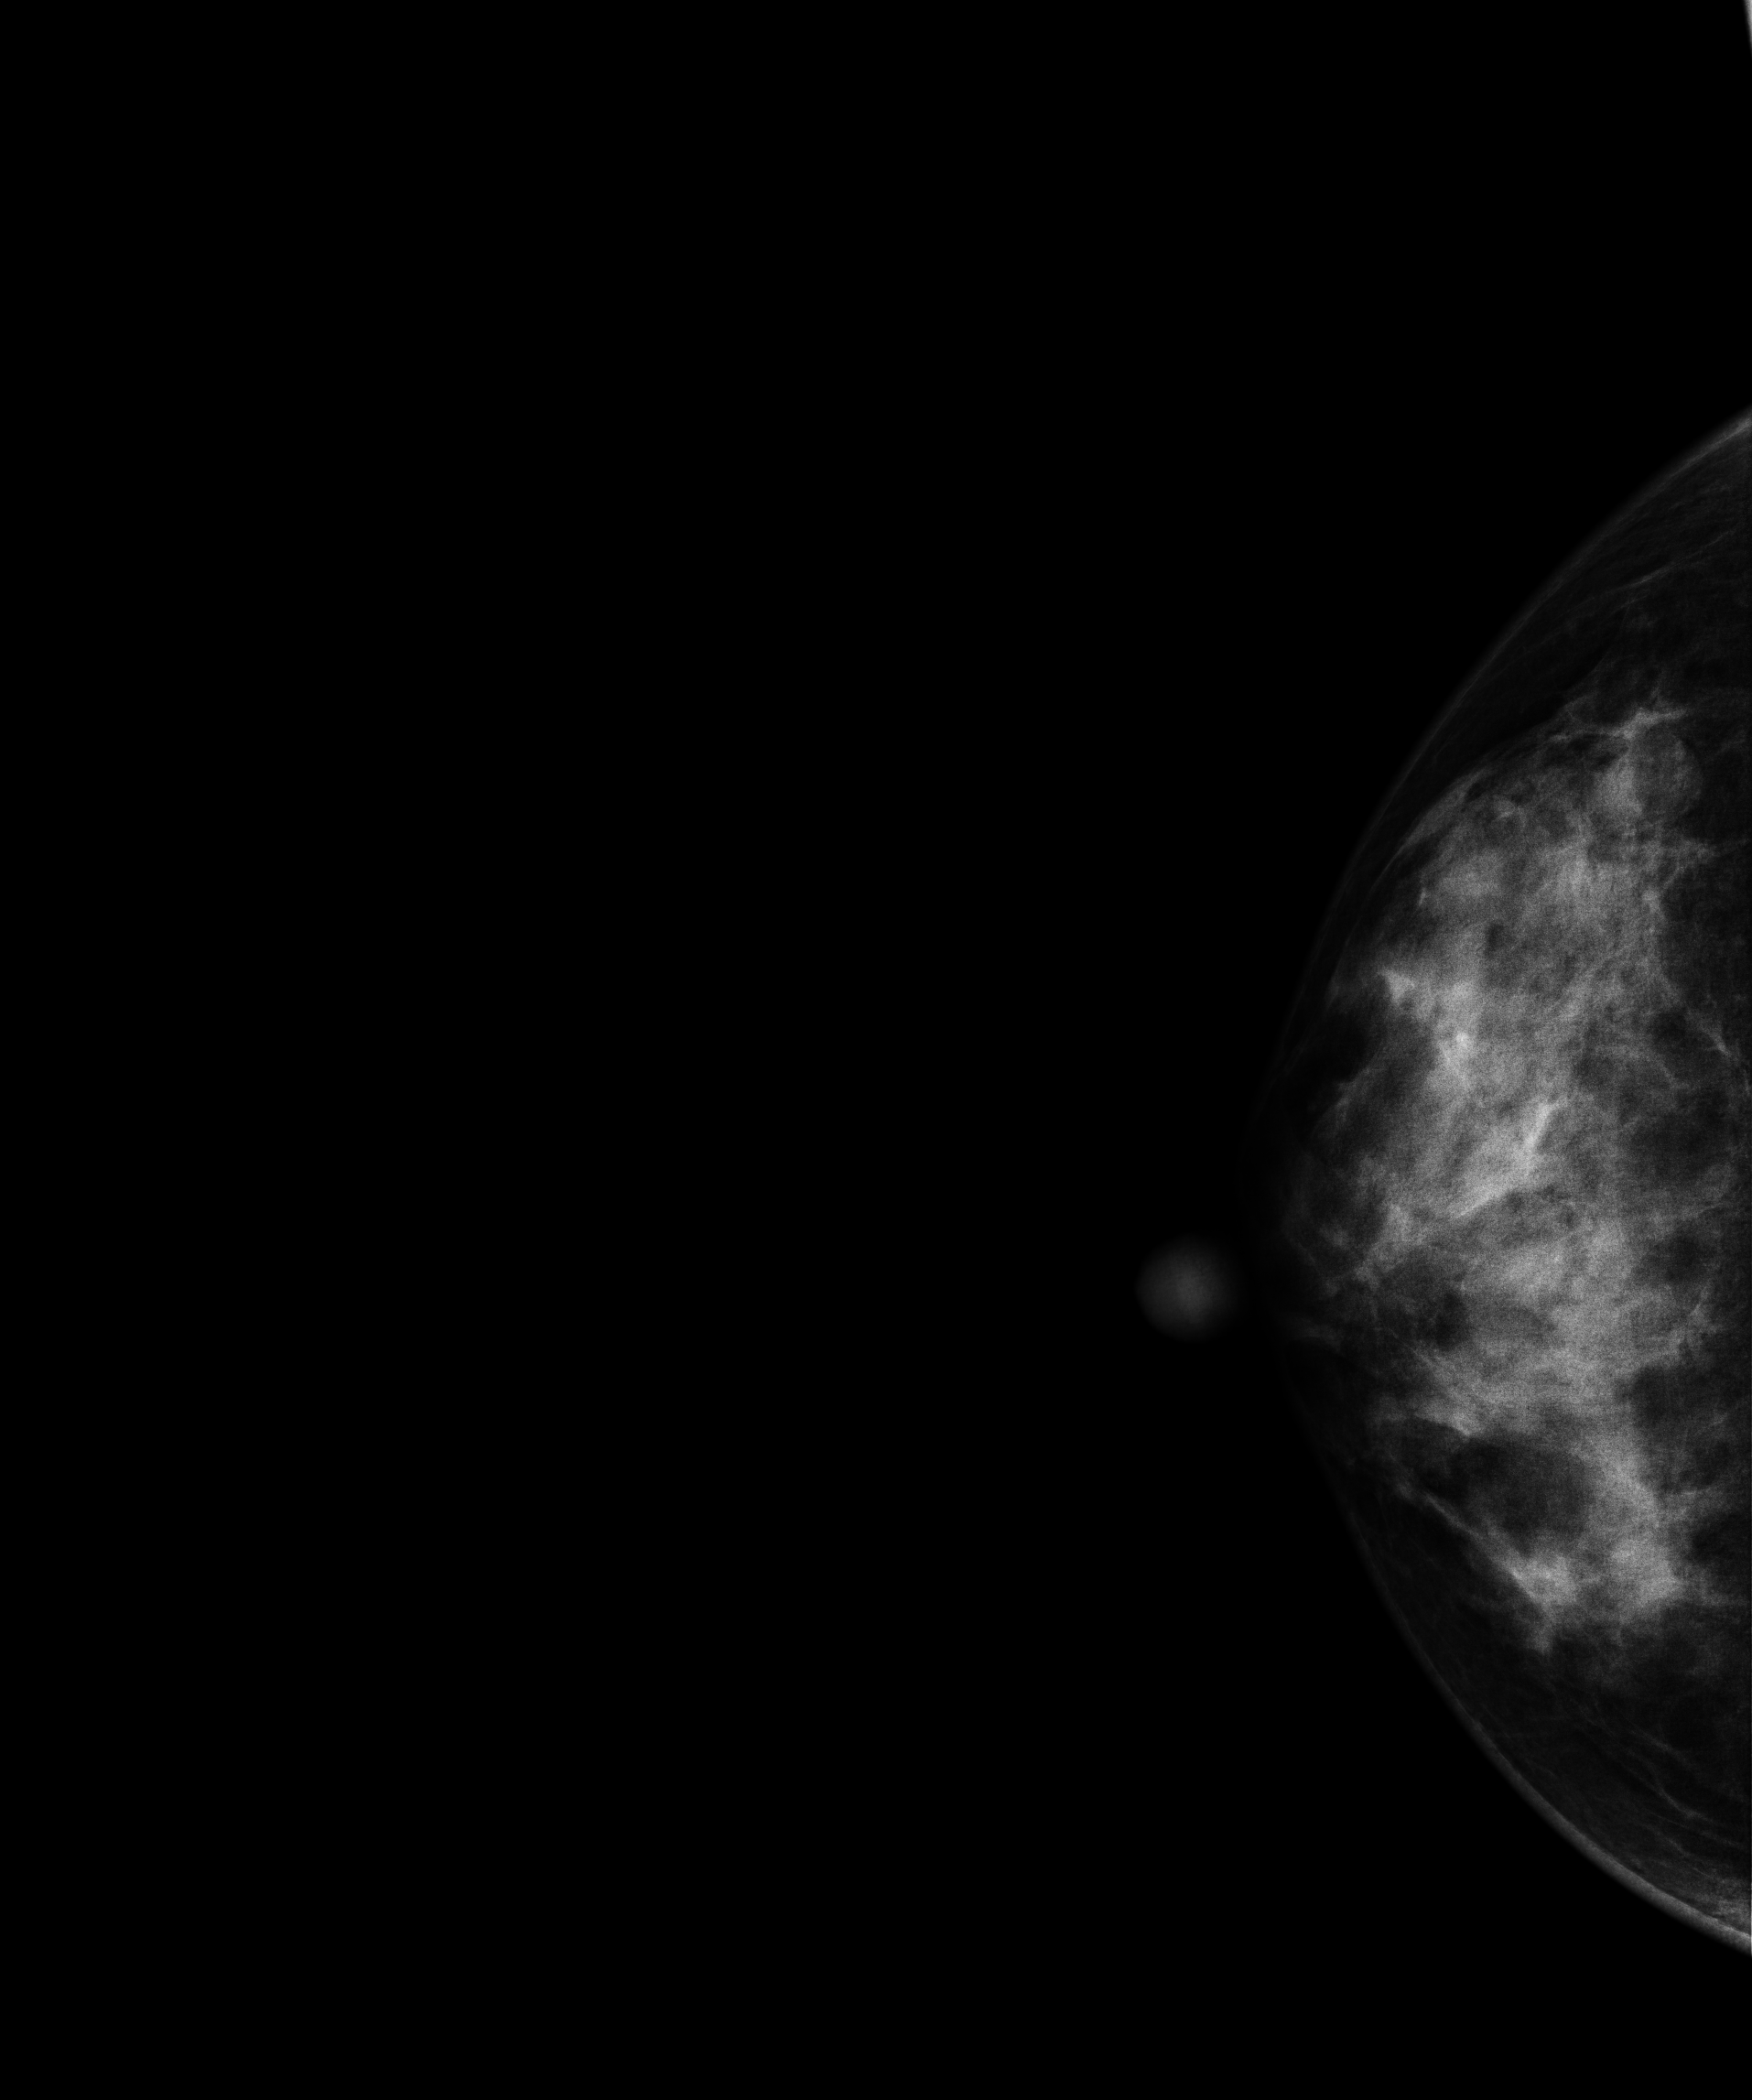
Digital mammography. Right breast, CC projection. 41 y/o patient.
This breast has a mass, biopsy-proven malignant. Molecular subtype: luminal B.